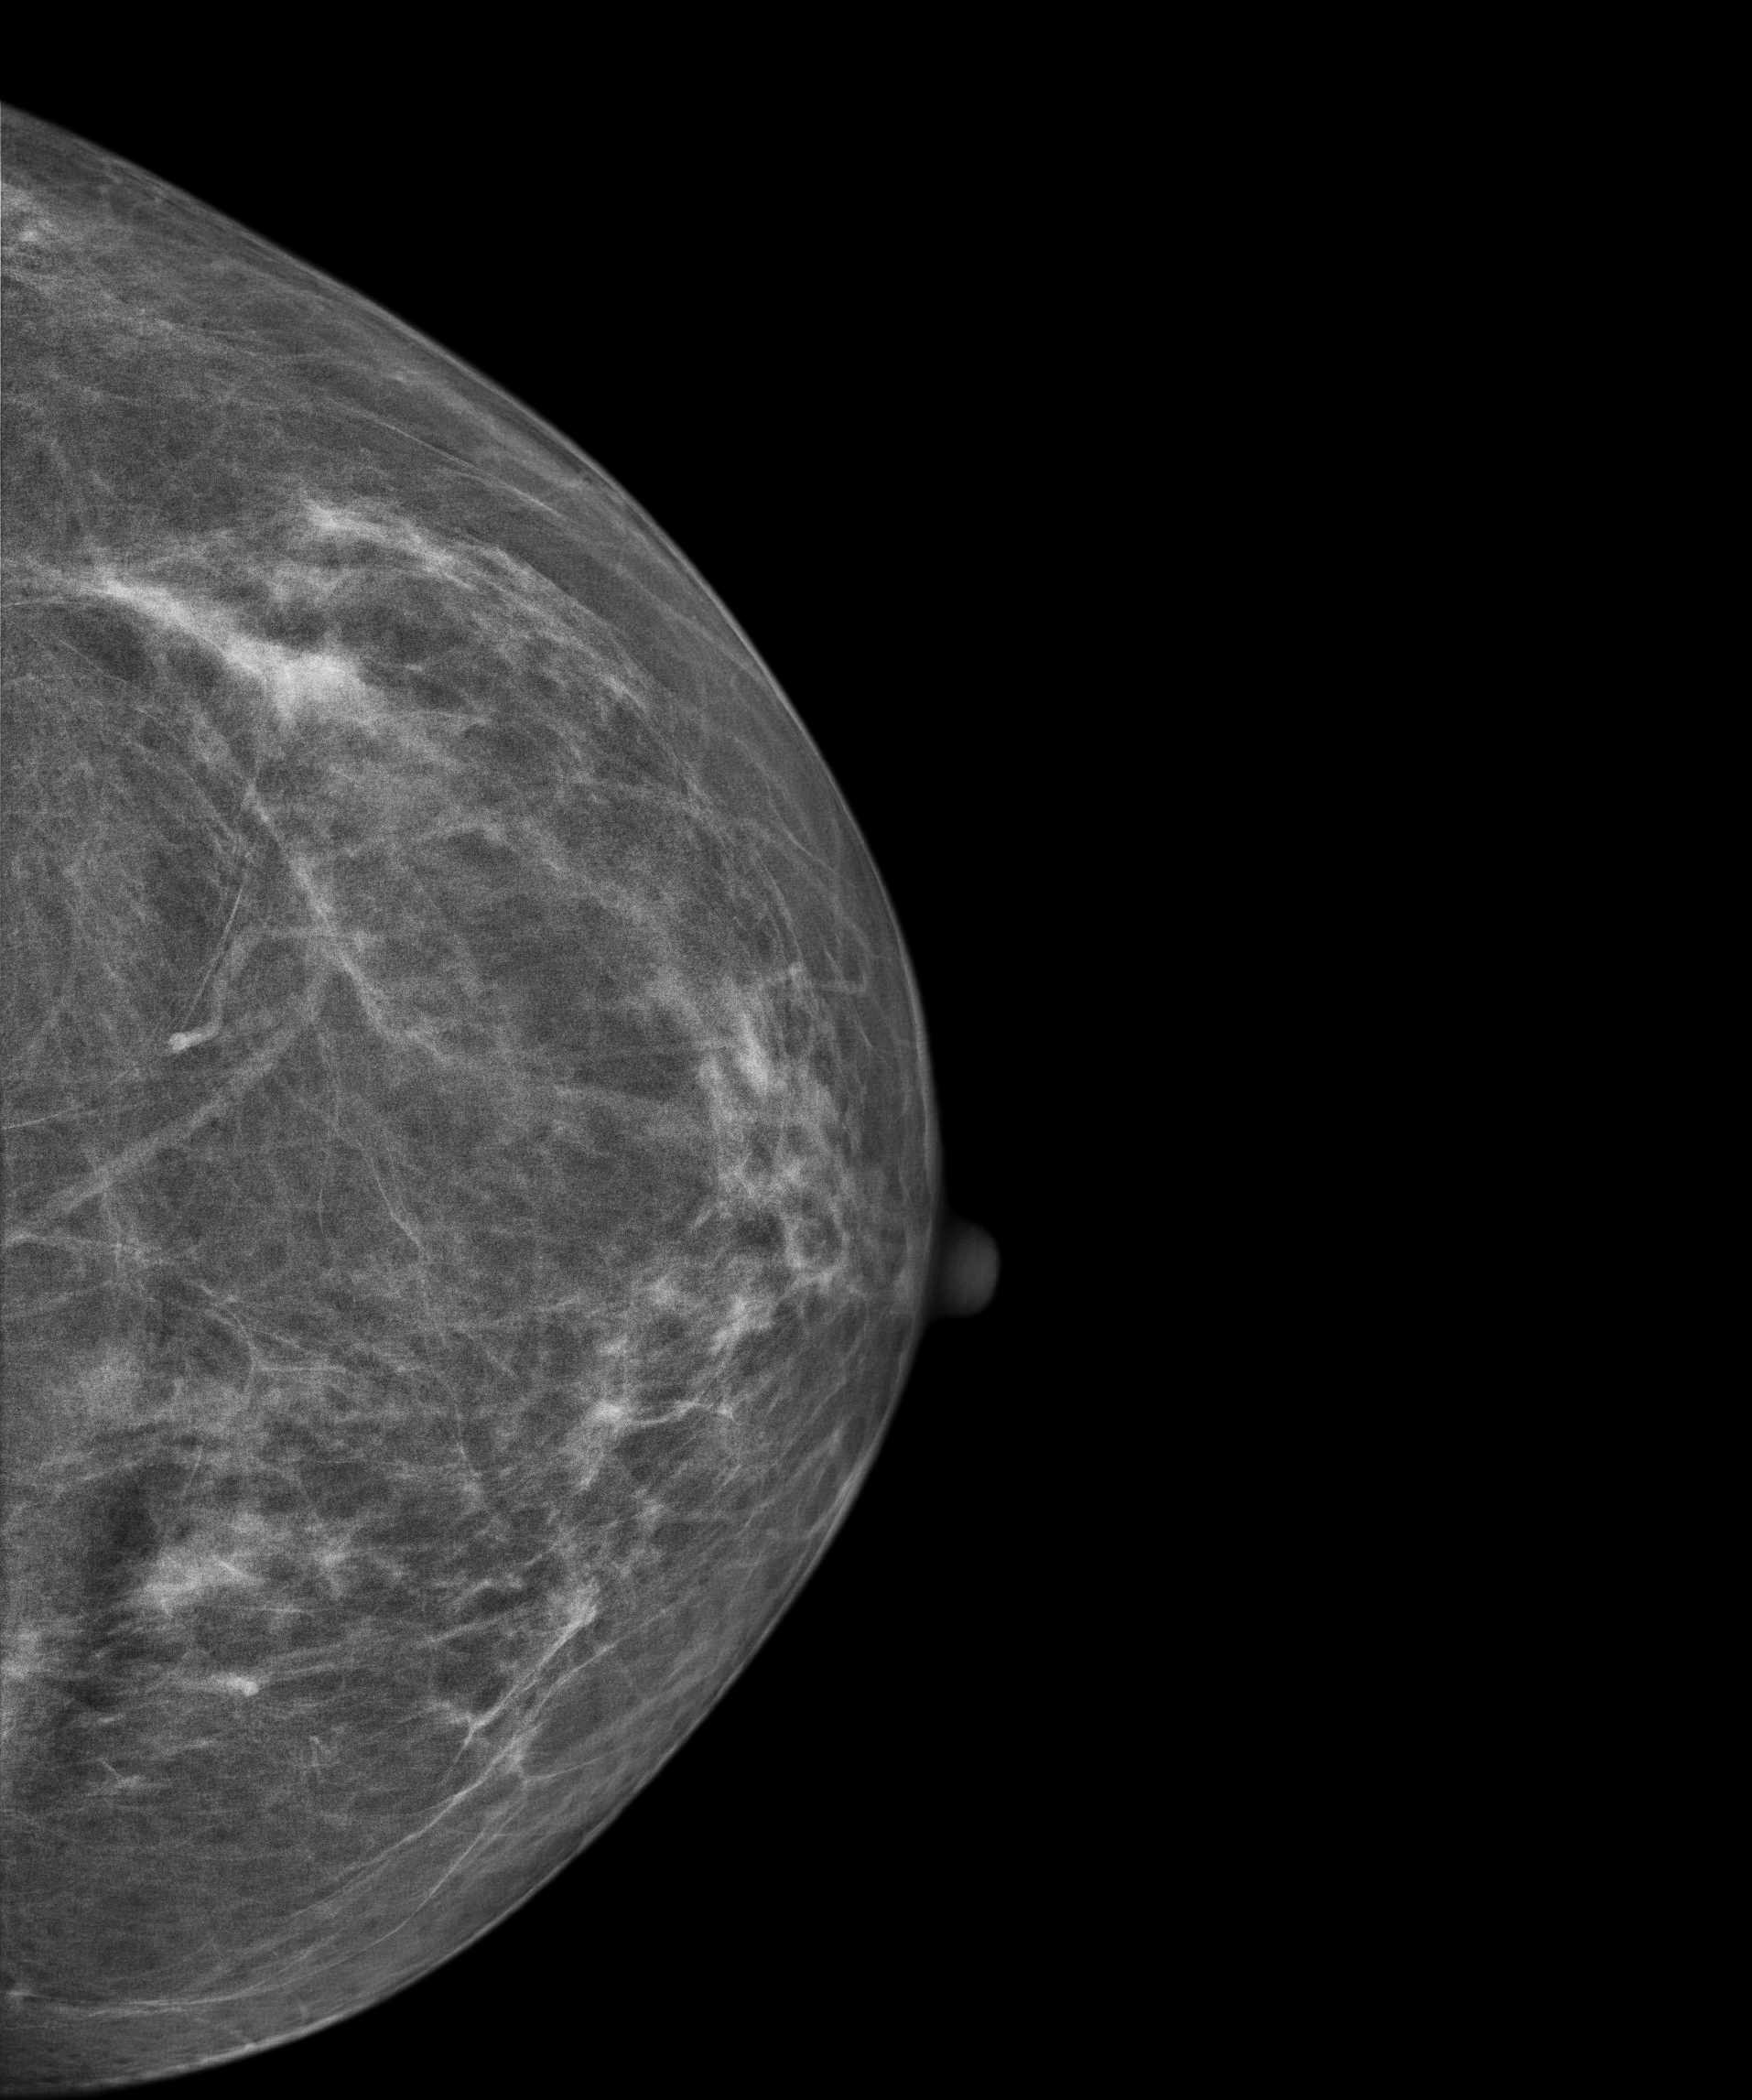
Mammogram — left cranio-caudal. Patient age 56.
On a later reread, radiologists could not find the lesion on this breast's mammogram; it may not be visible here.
This breast has a mass, biopsy-proven benign.